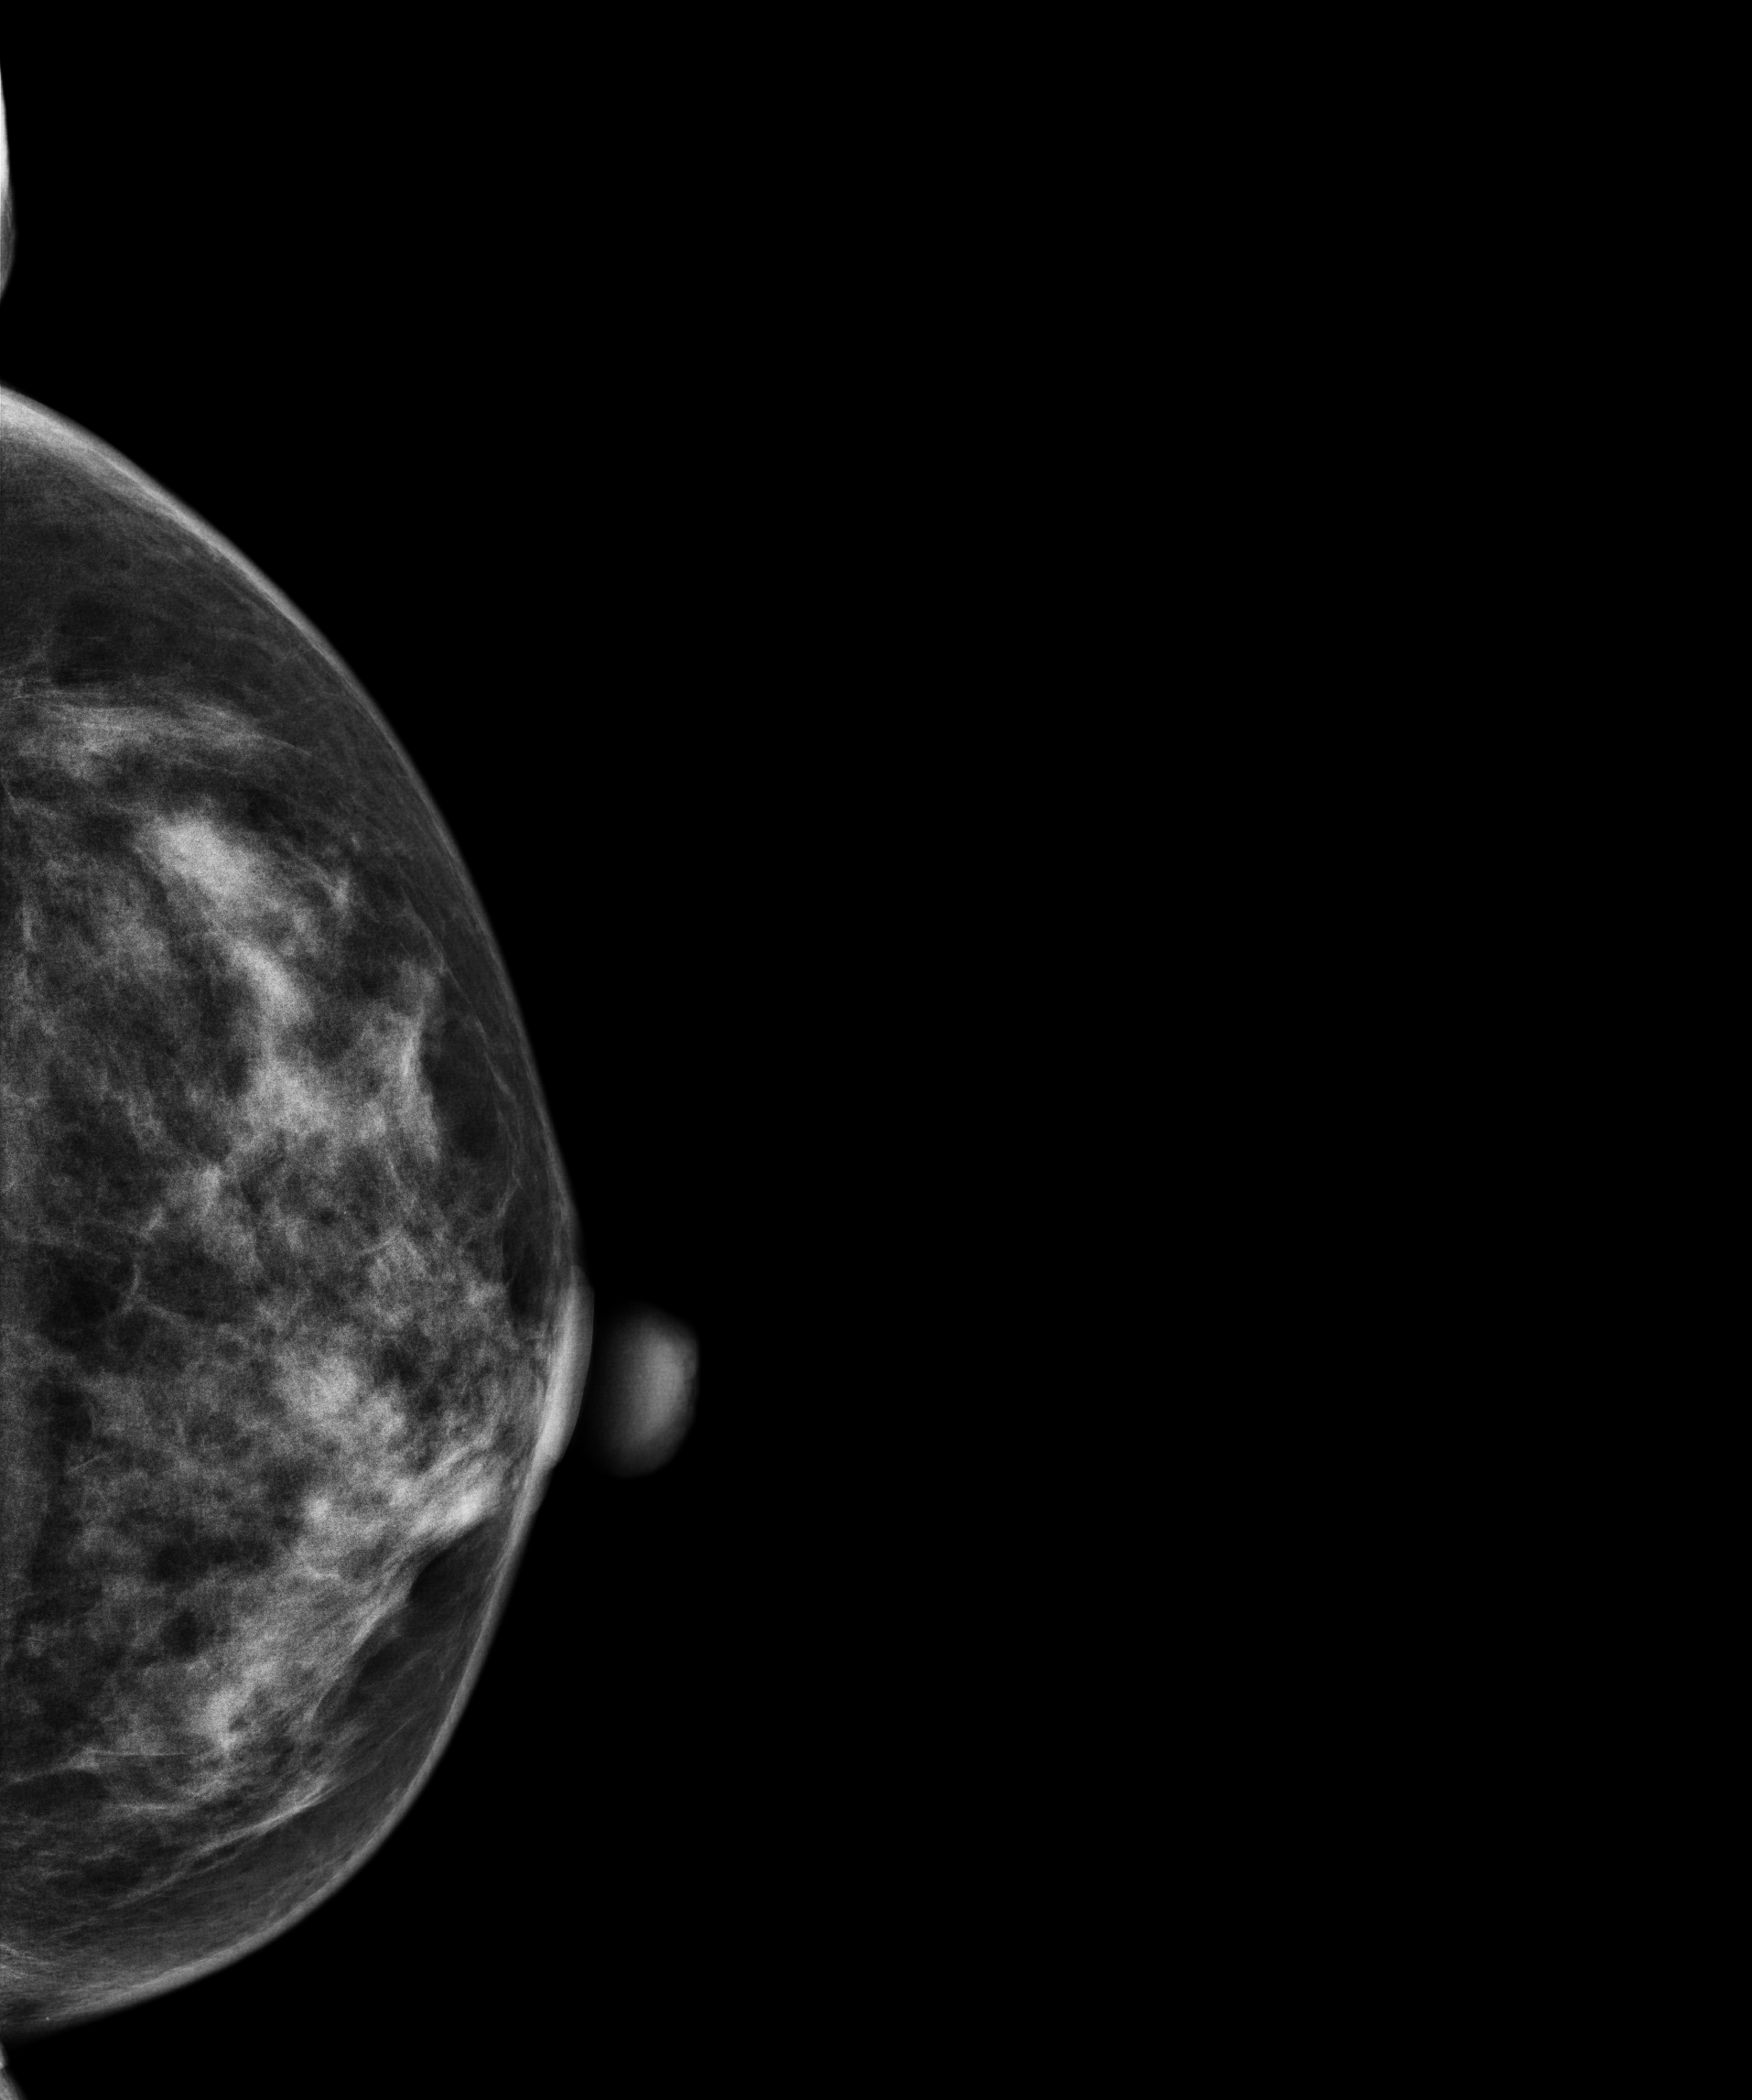
Mammogram — left CC. 47-year-old patient.
Contralateral breast — no documented abnormality on this side.